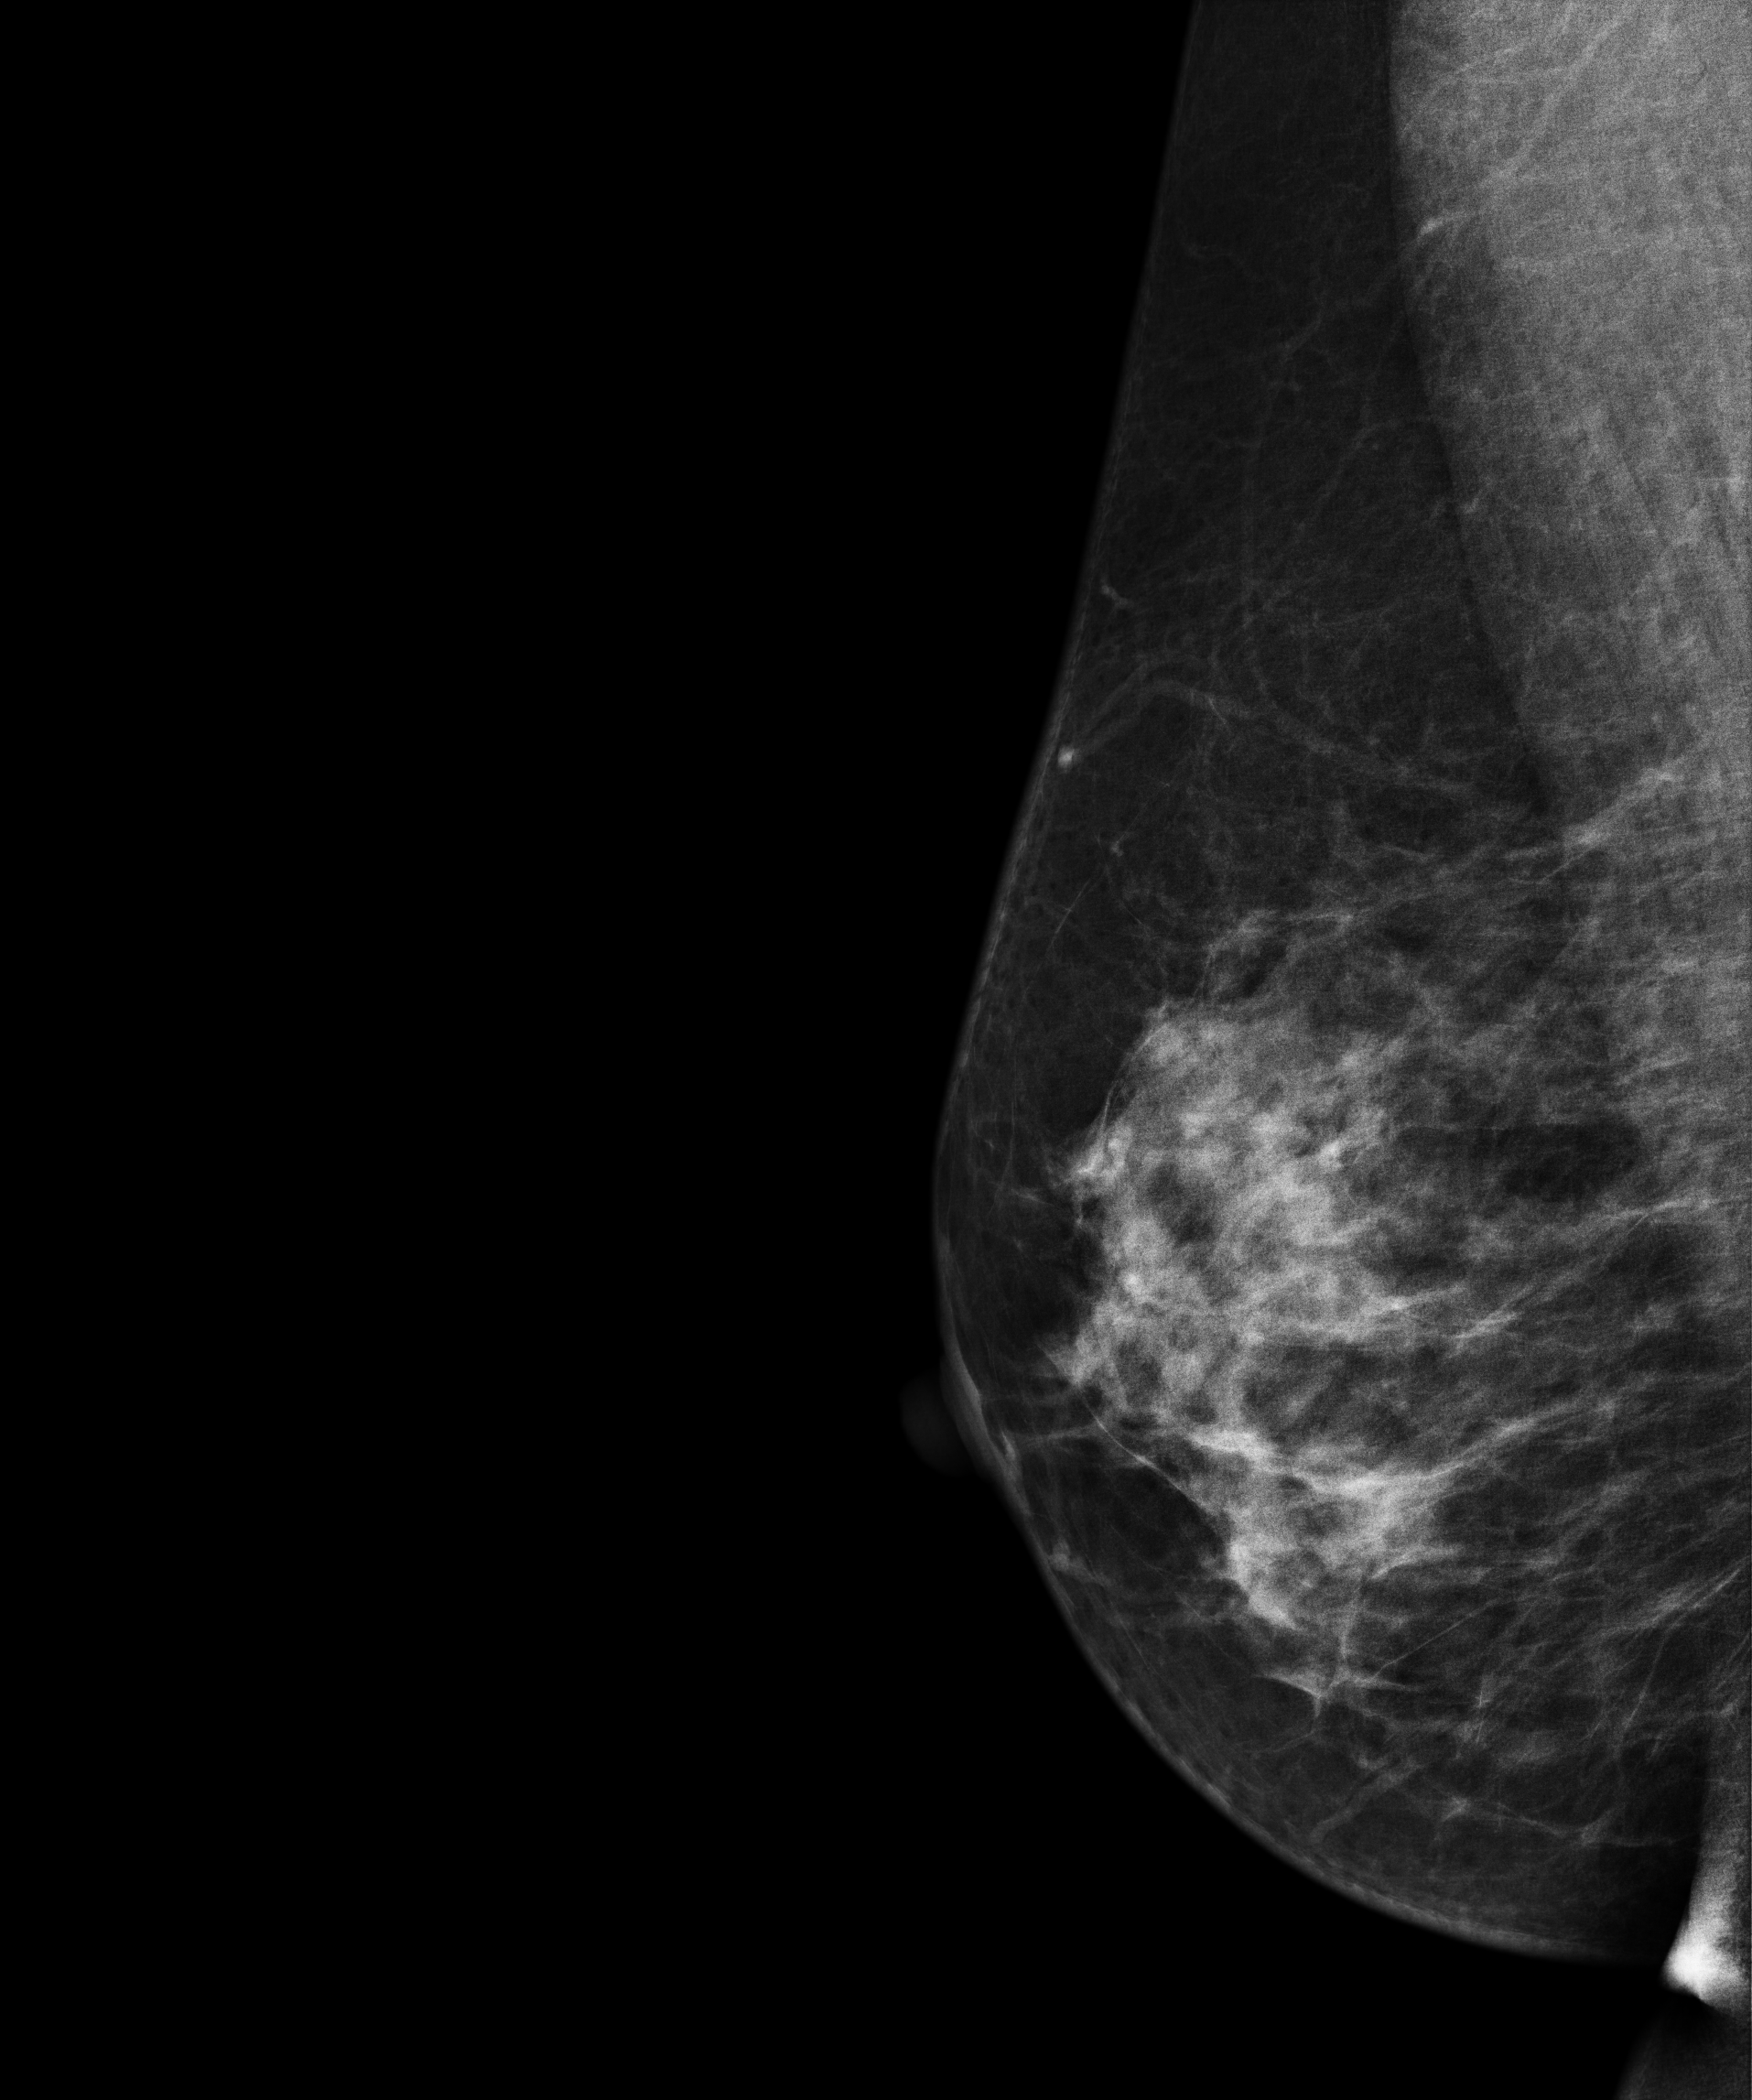
MLO mammogram of the right breast. Patient age 42.
Contralateral breast — no documented abnormality on this side.